Mammogram — right MLO. Patient age 40.
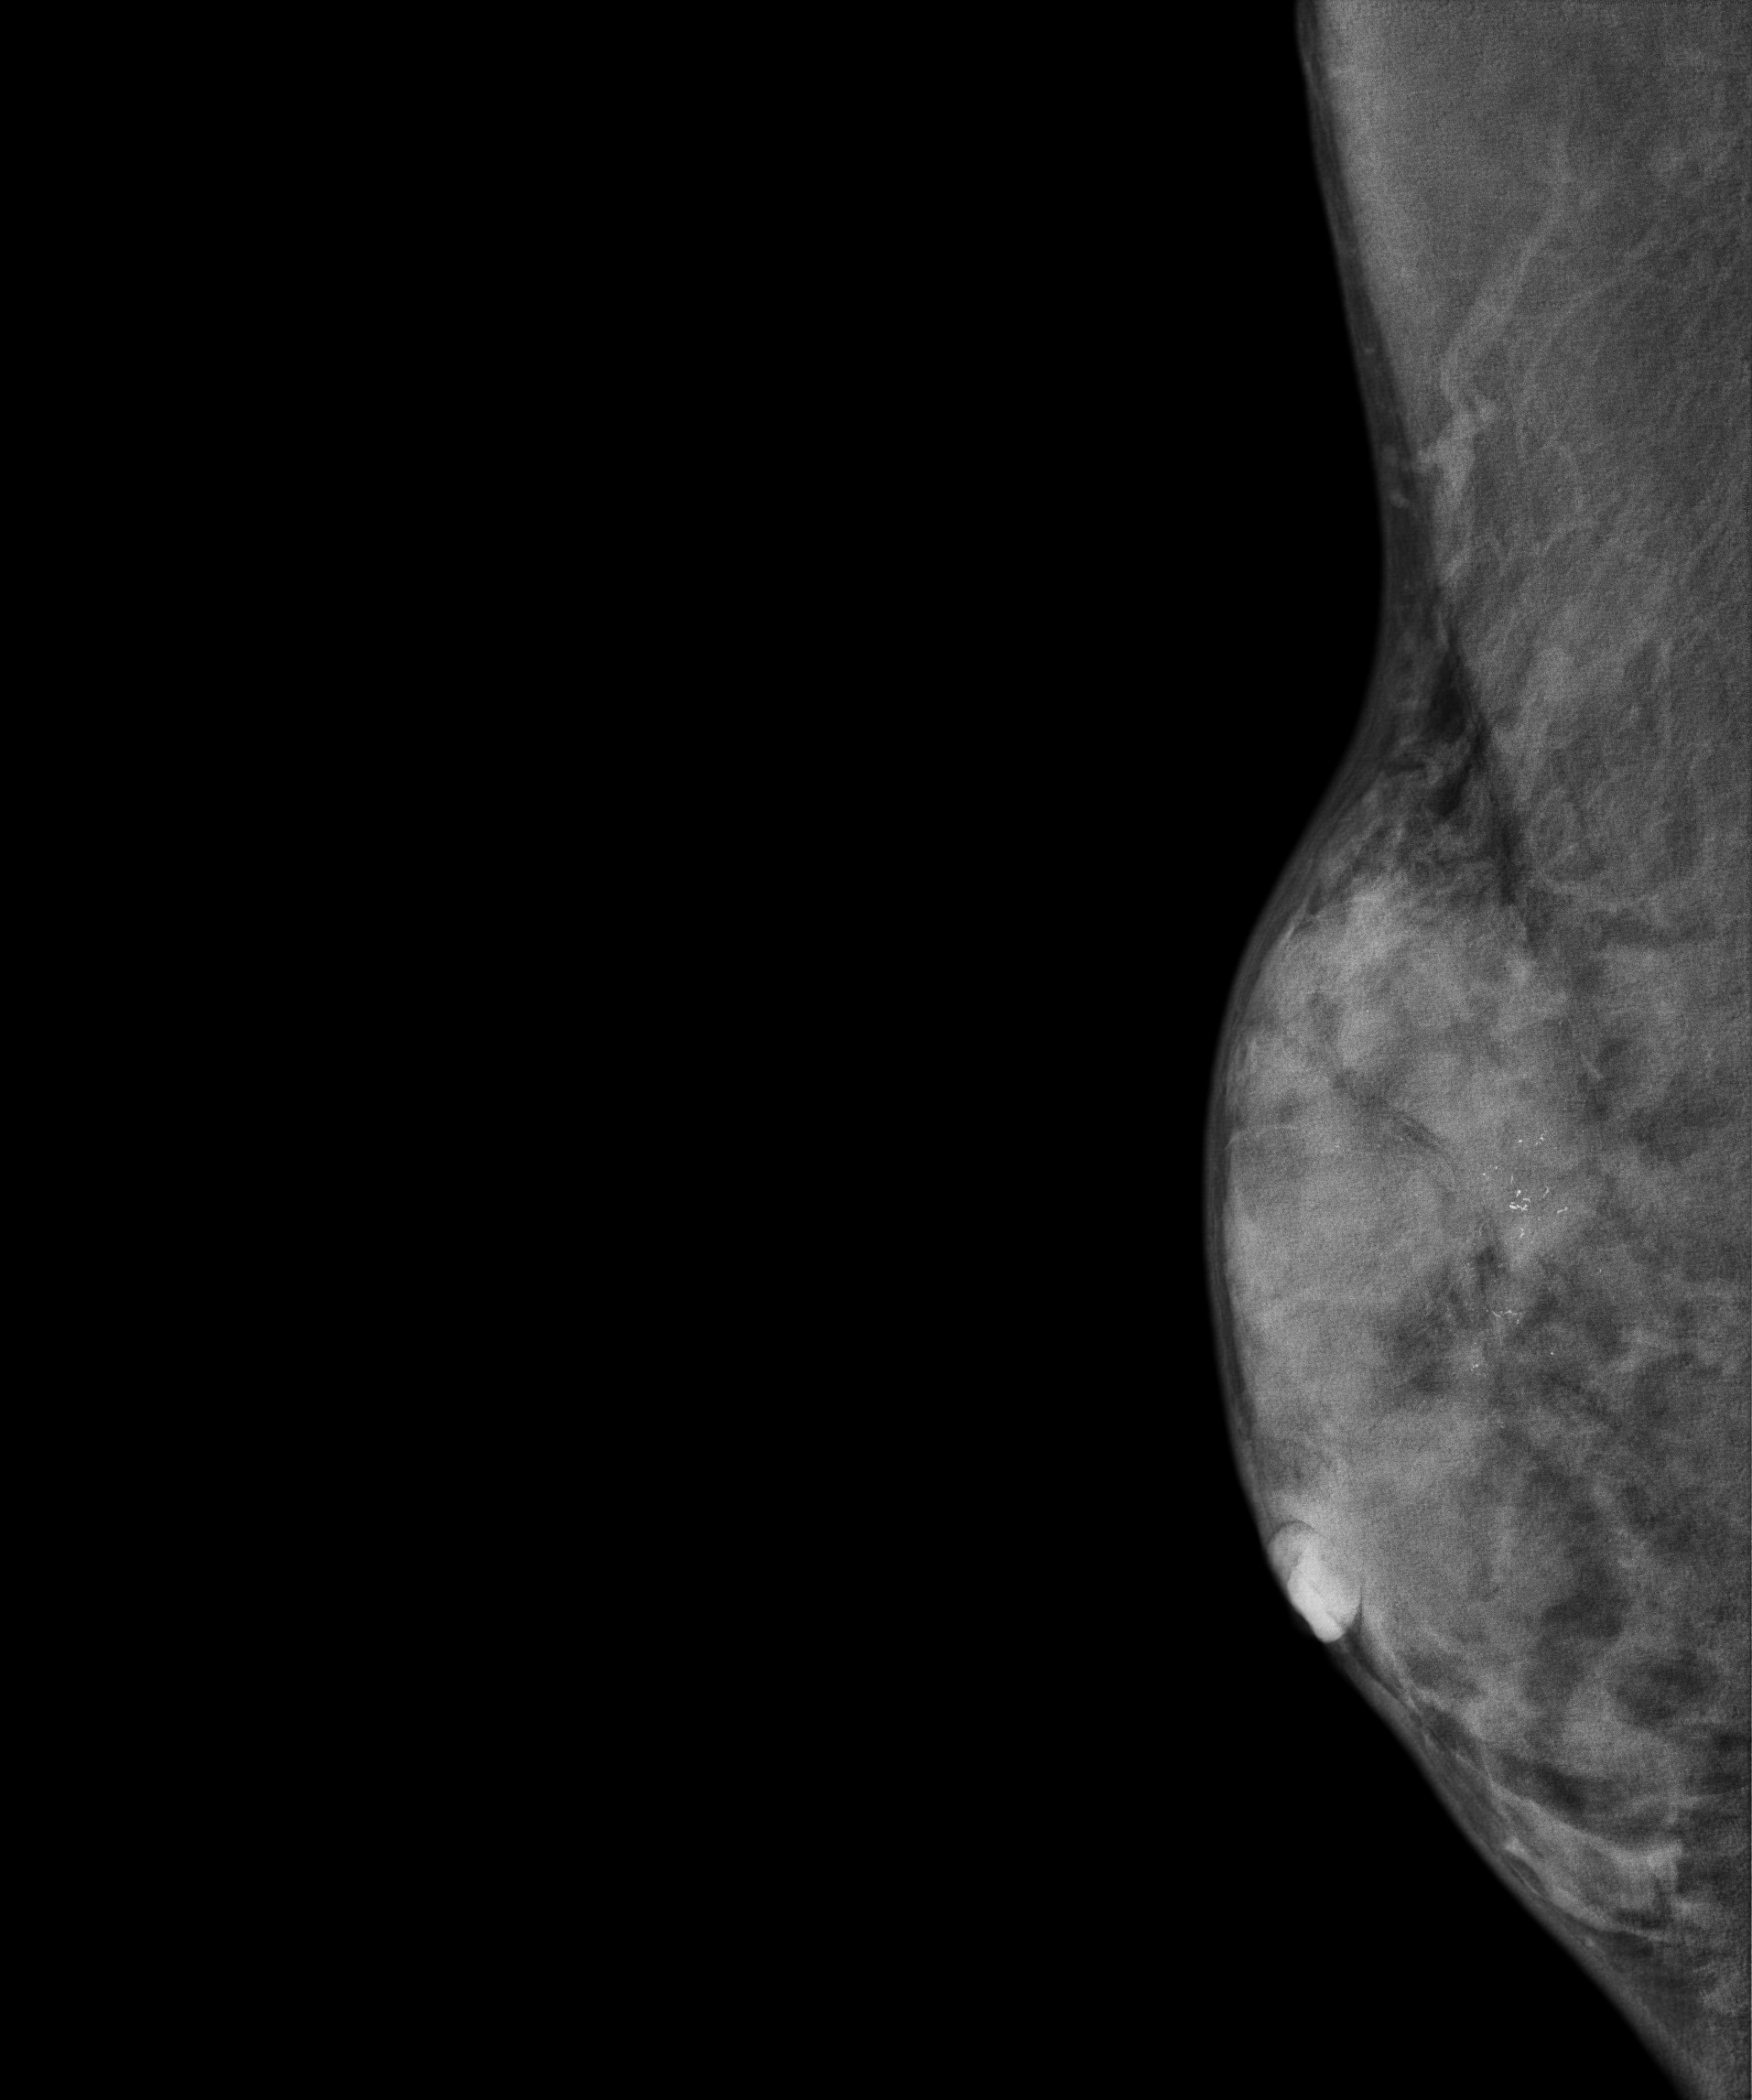
This breast has calcifications, biopsy-confirmed malignant. Molecular subtype: HER2-enriched.